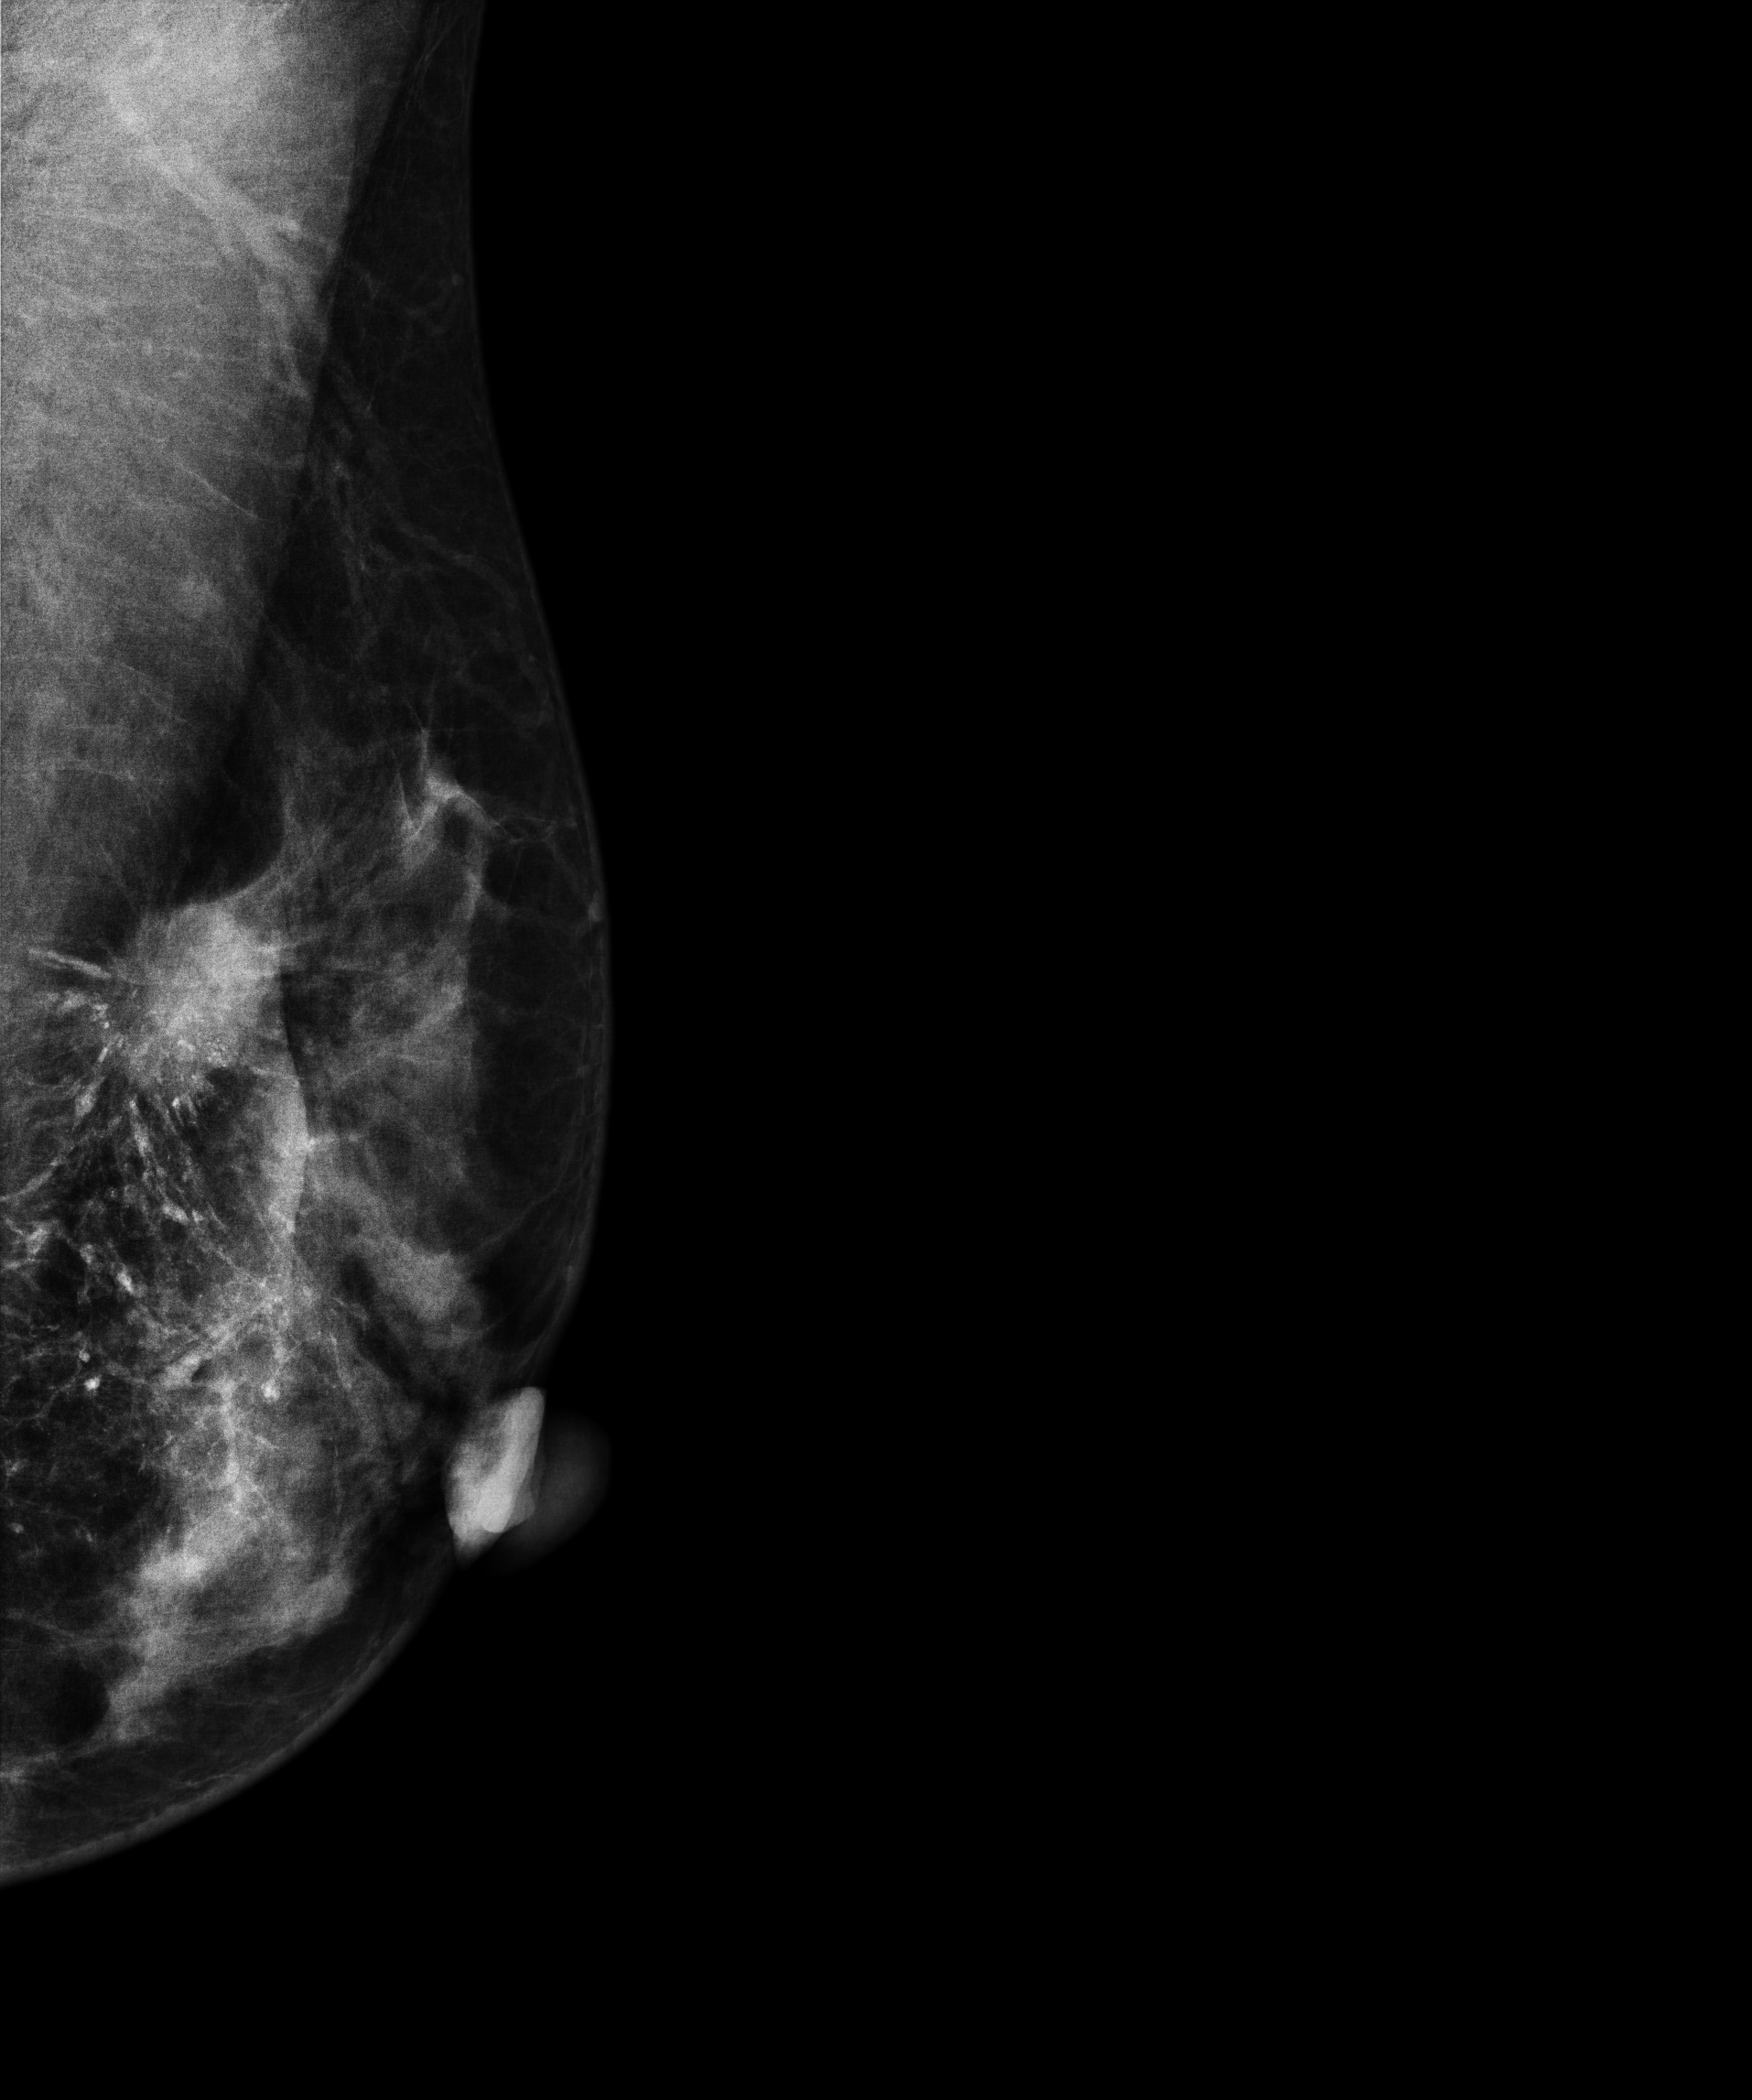
Mammogram, left breast, MLO view. Patient age 33.
This breast has a mass and calcifications, biopsy-proven malignant. Molecular subtype: luminal B.